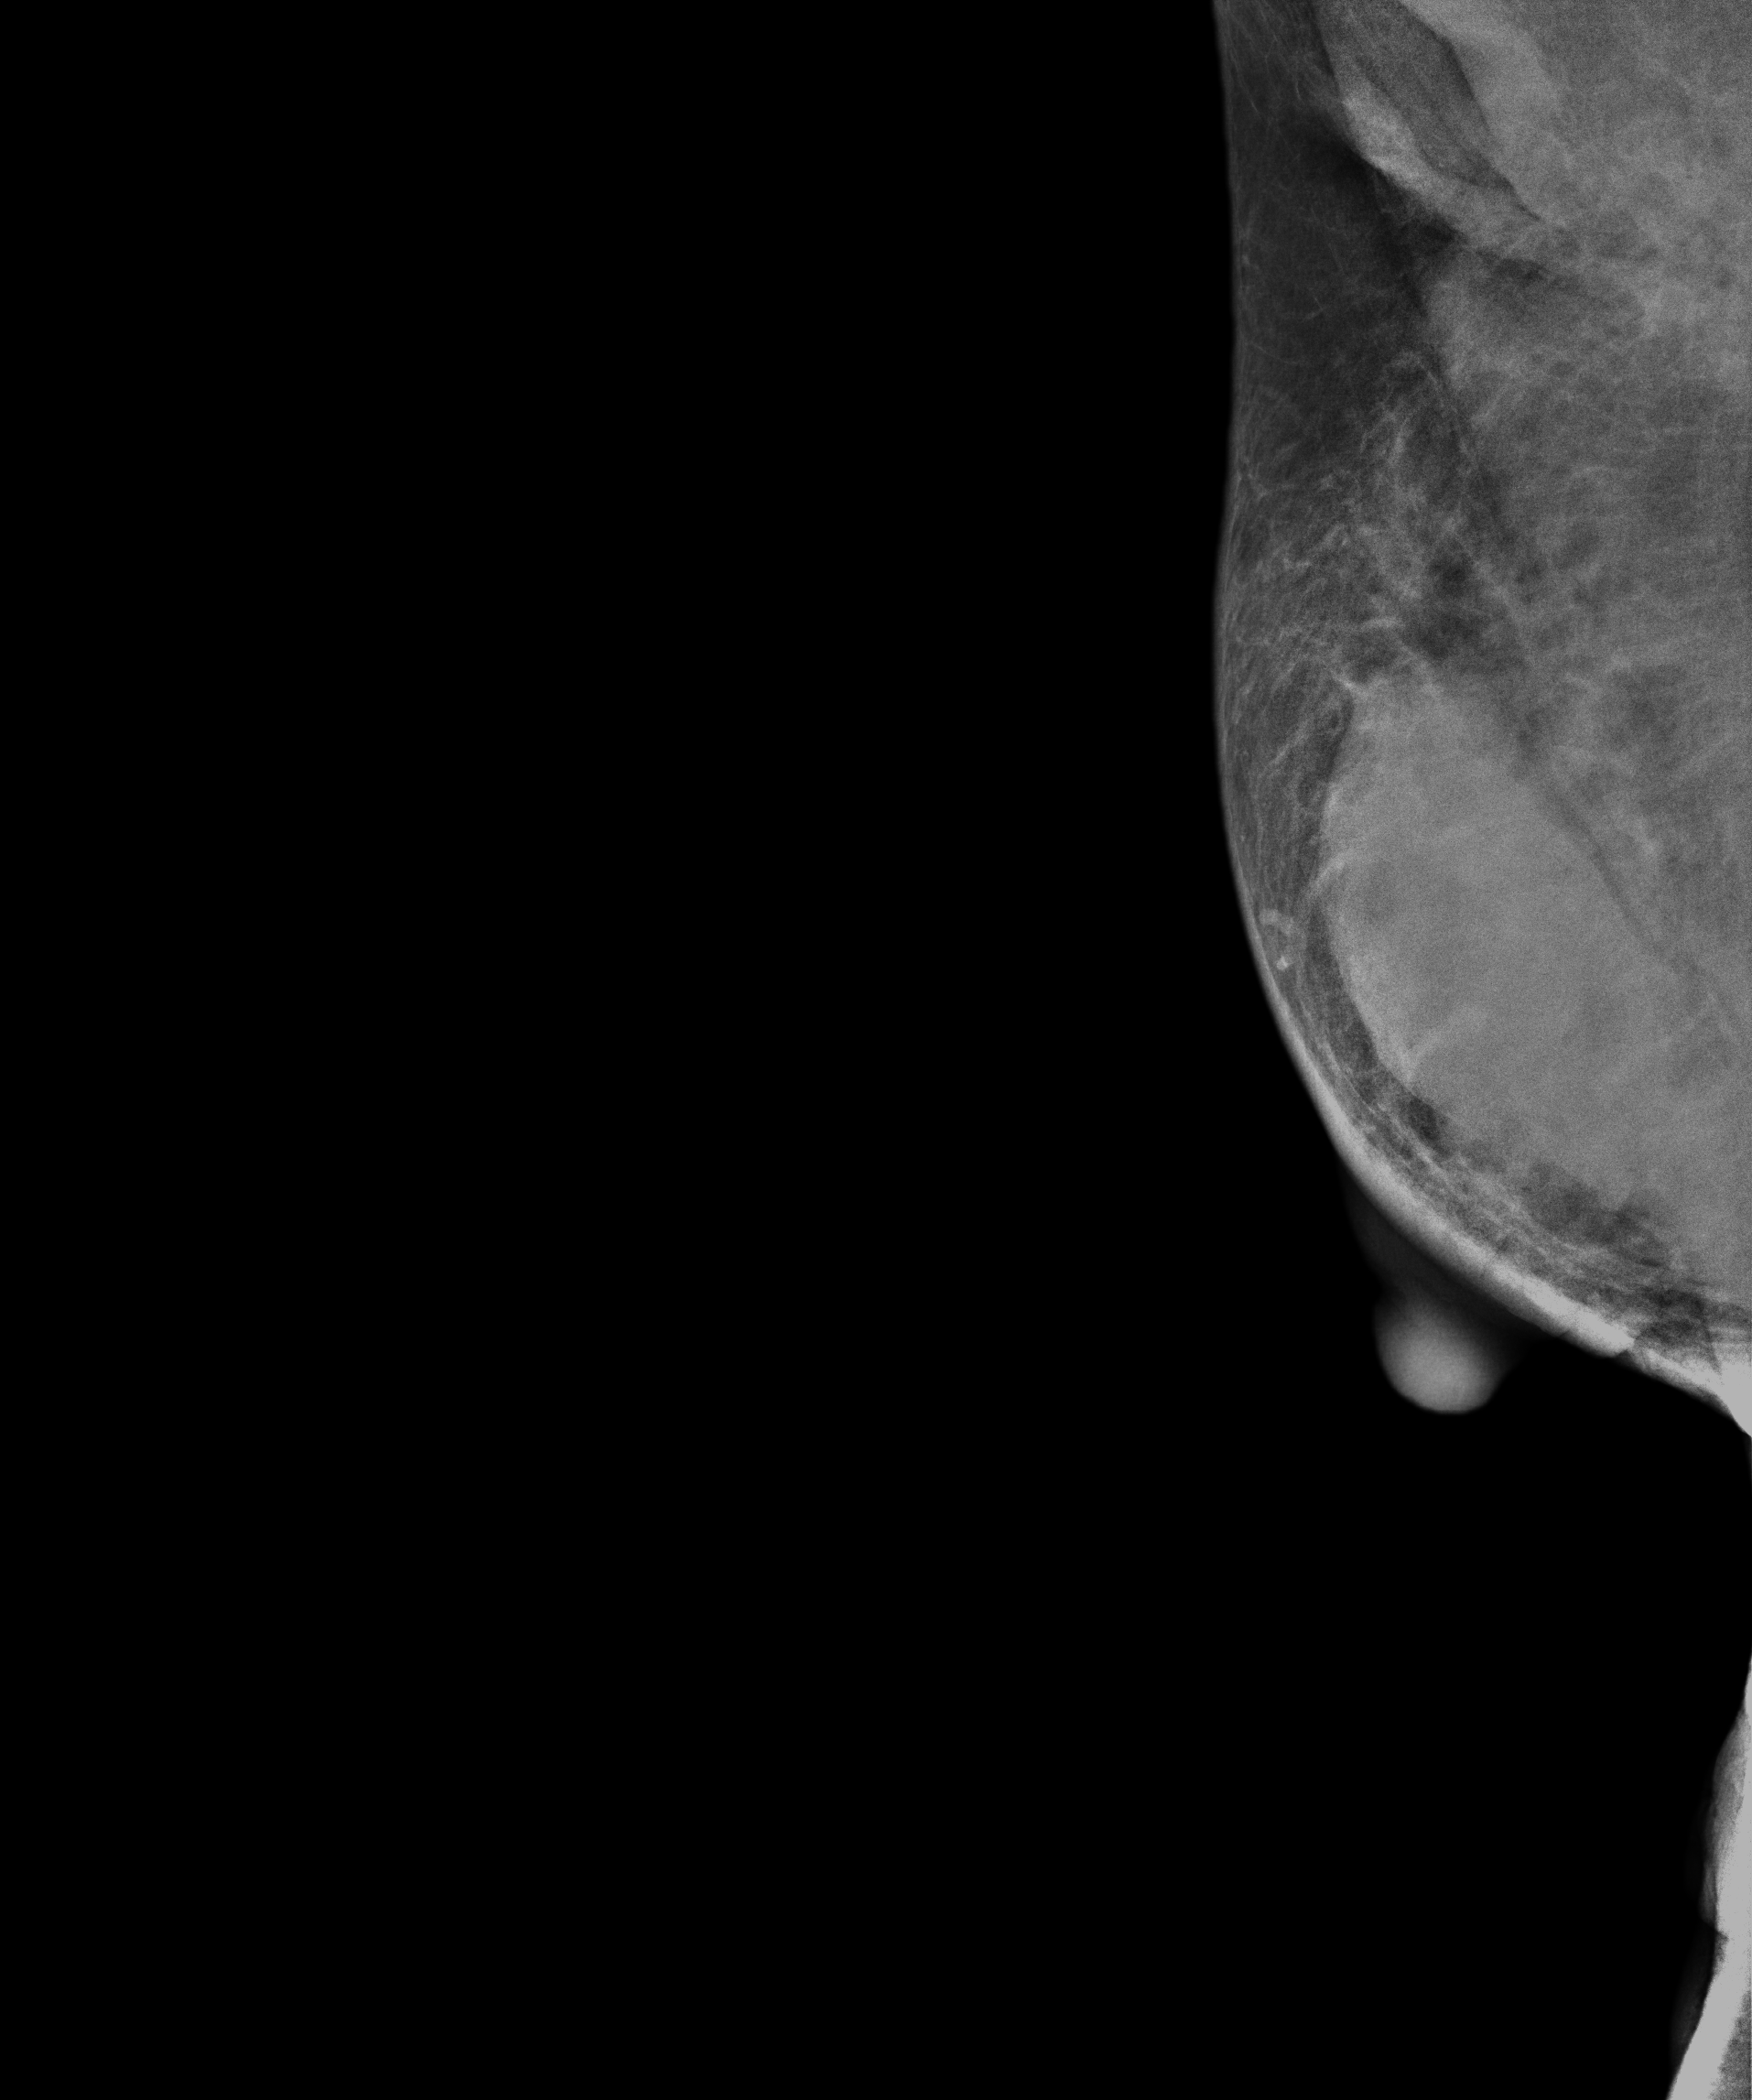
Mammogram, right breast, medio-lateral oblique view. 33 y/o patient.
This breast has a mass, histologically confirmed malignant. Molecular subtype: luminal B.